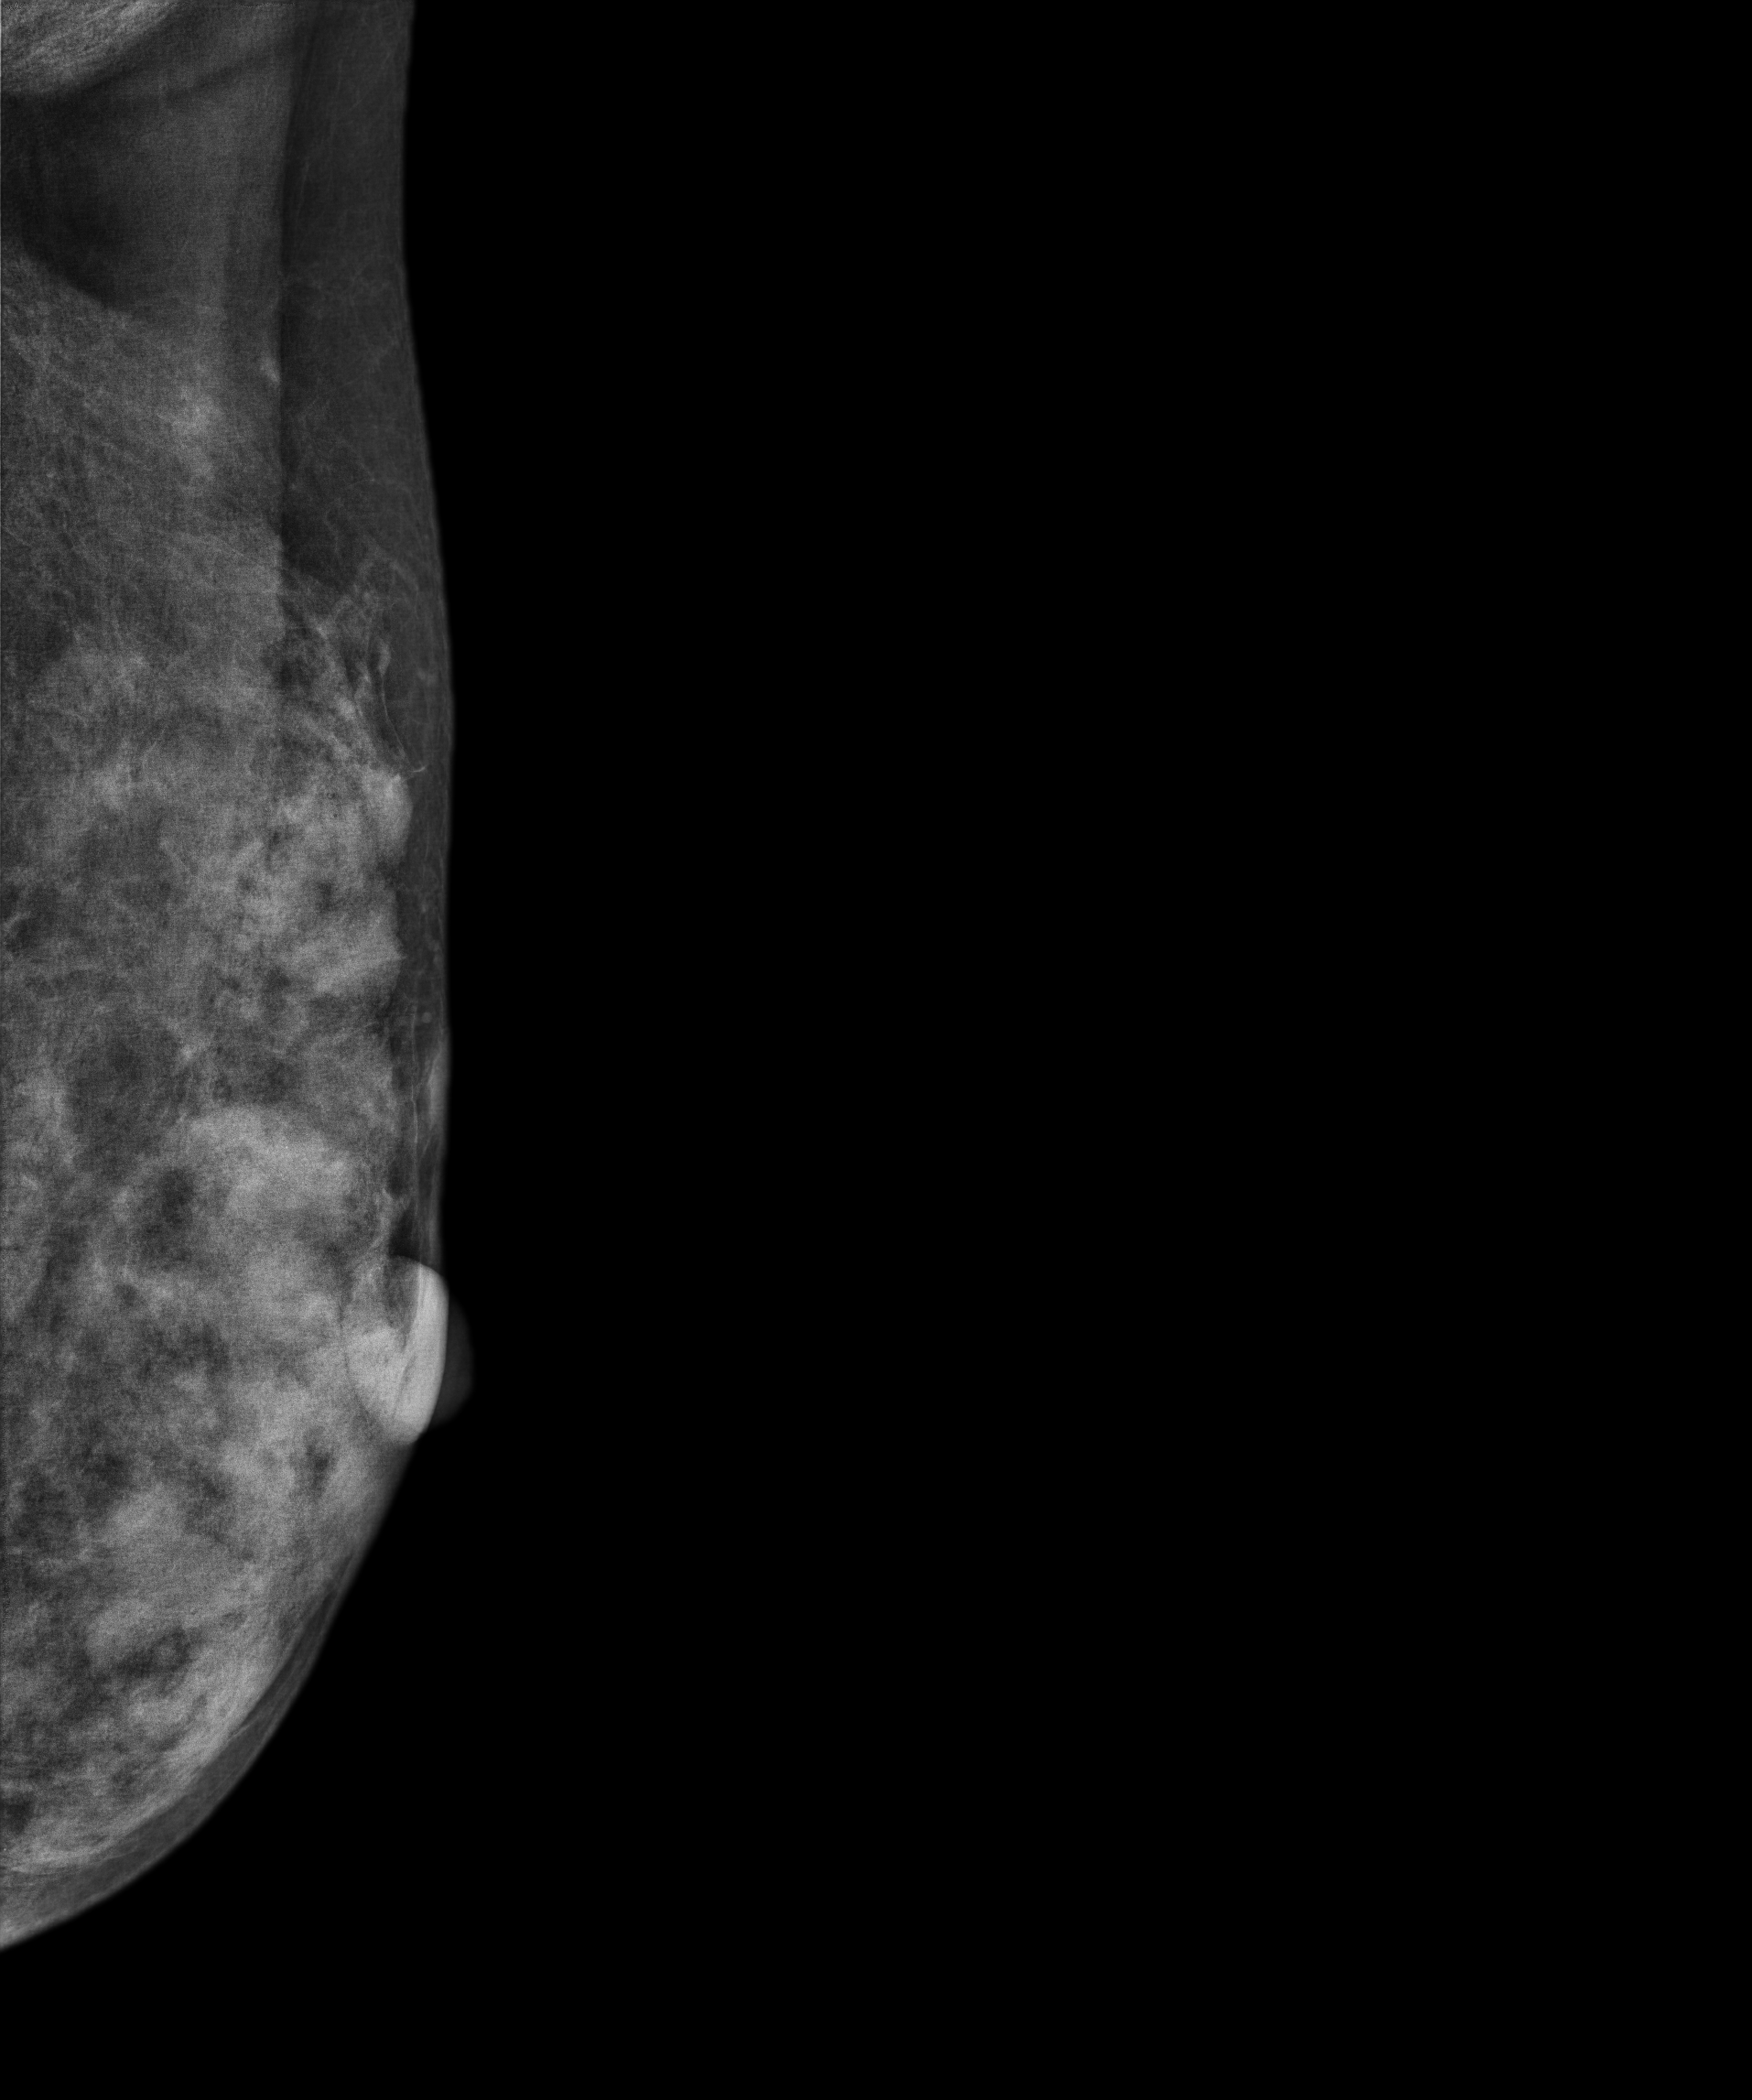
Mammogram — left medio-lateral oblique. 39-year-old patient.
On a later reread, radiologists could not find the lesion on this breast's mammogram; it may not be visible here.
This breast has a mass, histologically confirmed malignant.